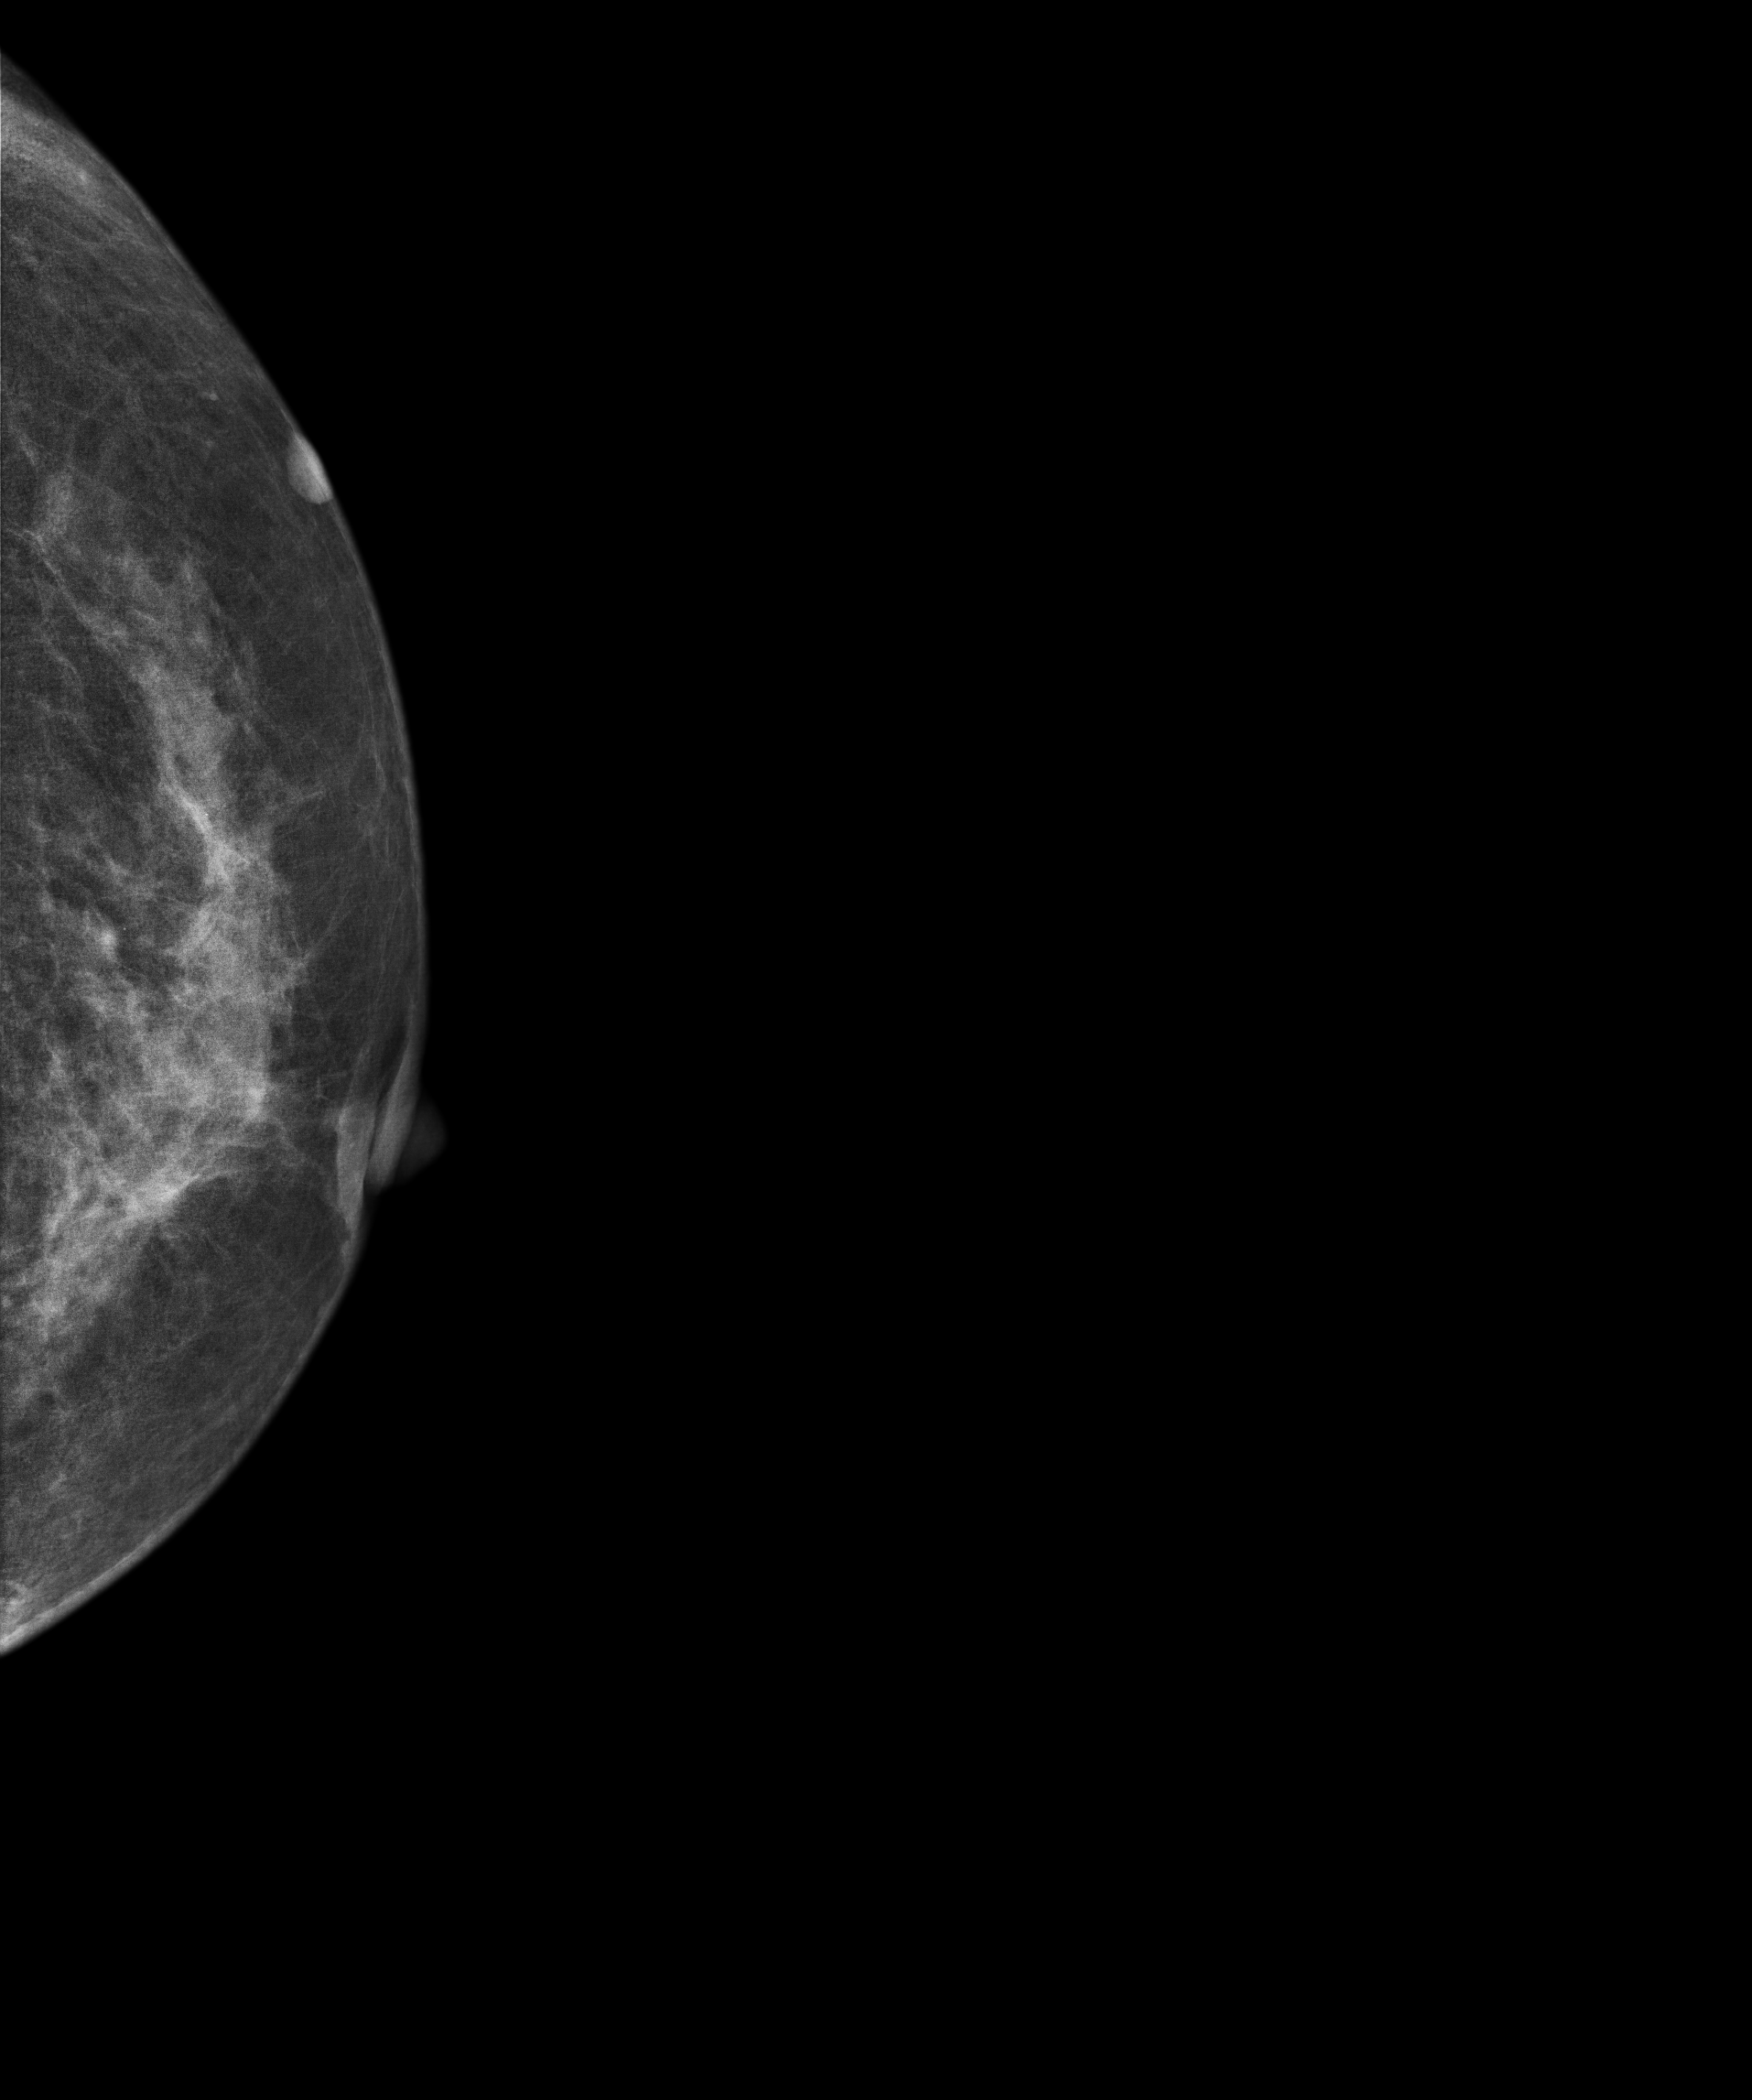
Cranio-caudal mammogram of the left breast. 53-year-old patient.
Contralateral breast — no documented abnormality on this side.